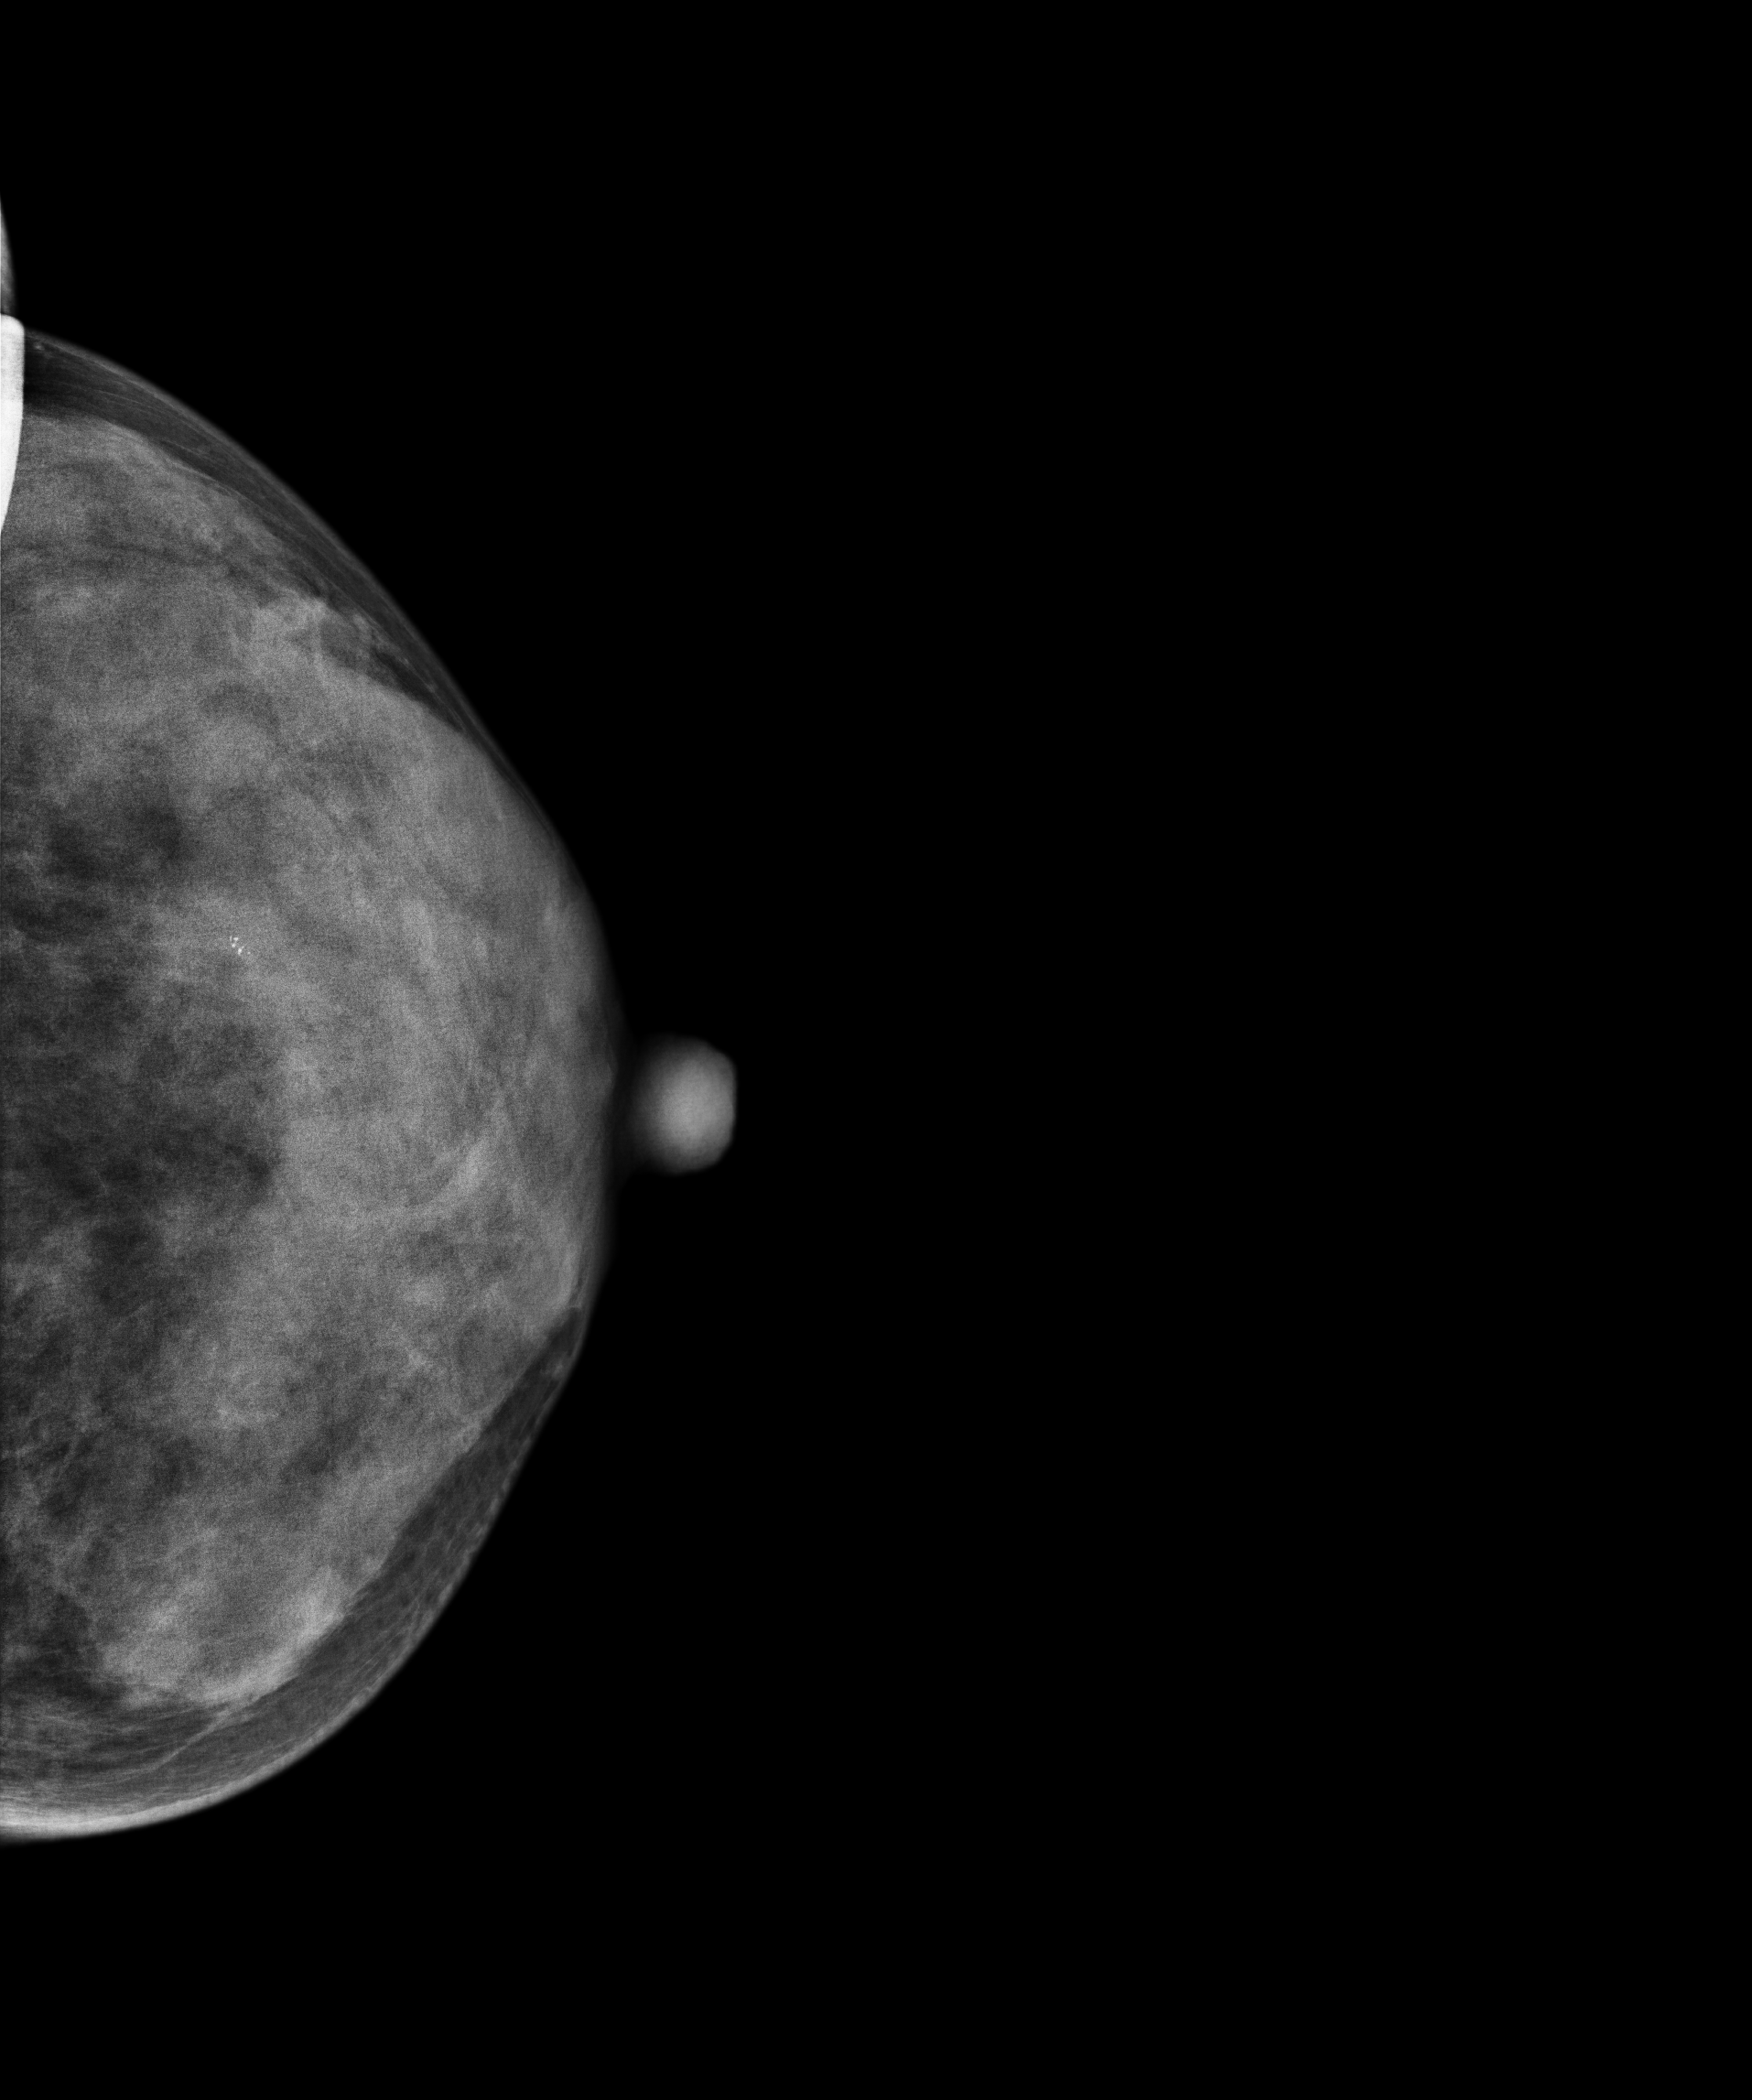
CC mammogram of the left breast. Patient age 40.
This breast has a mass and calcifications, pathology-confirmed malignant. Molecular subtype: luminal B.